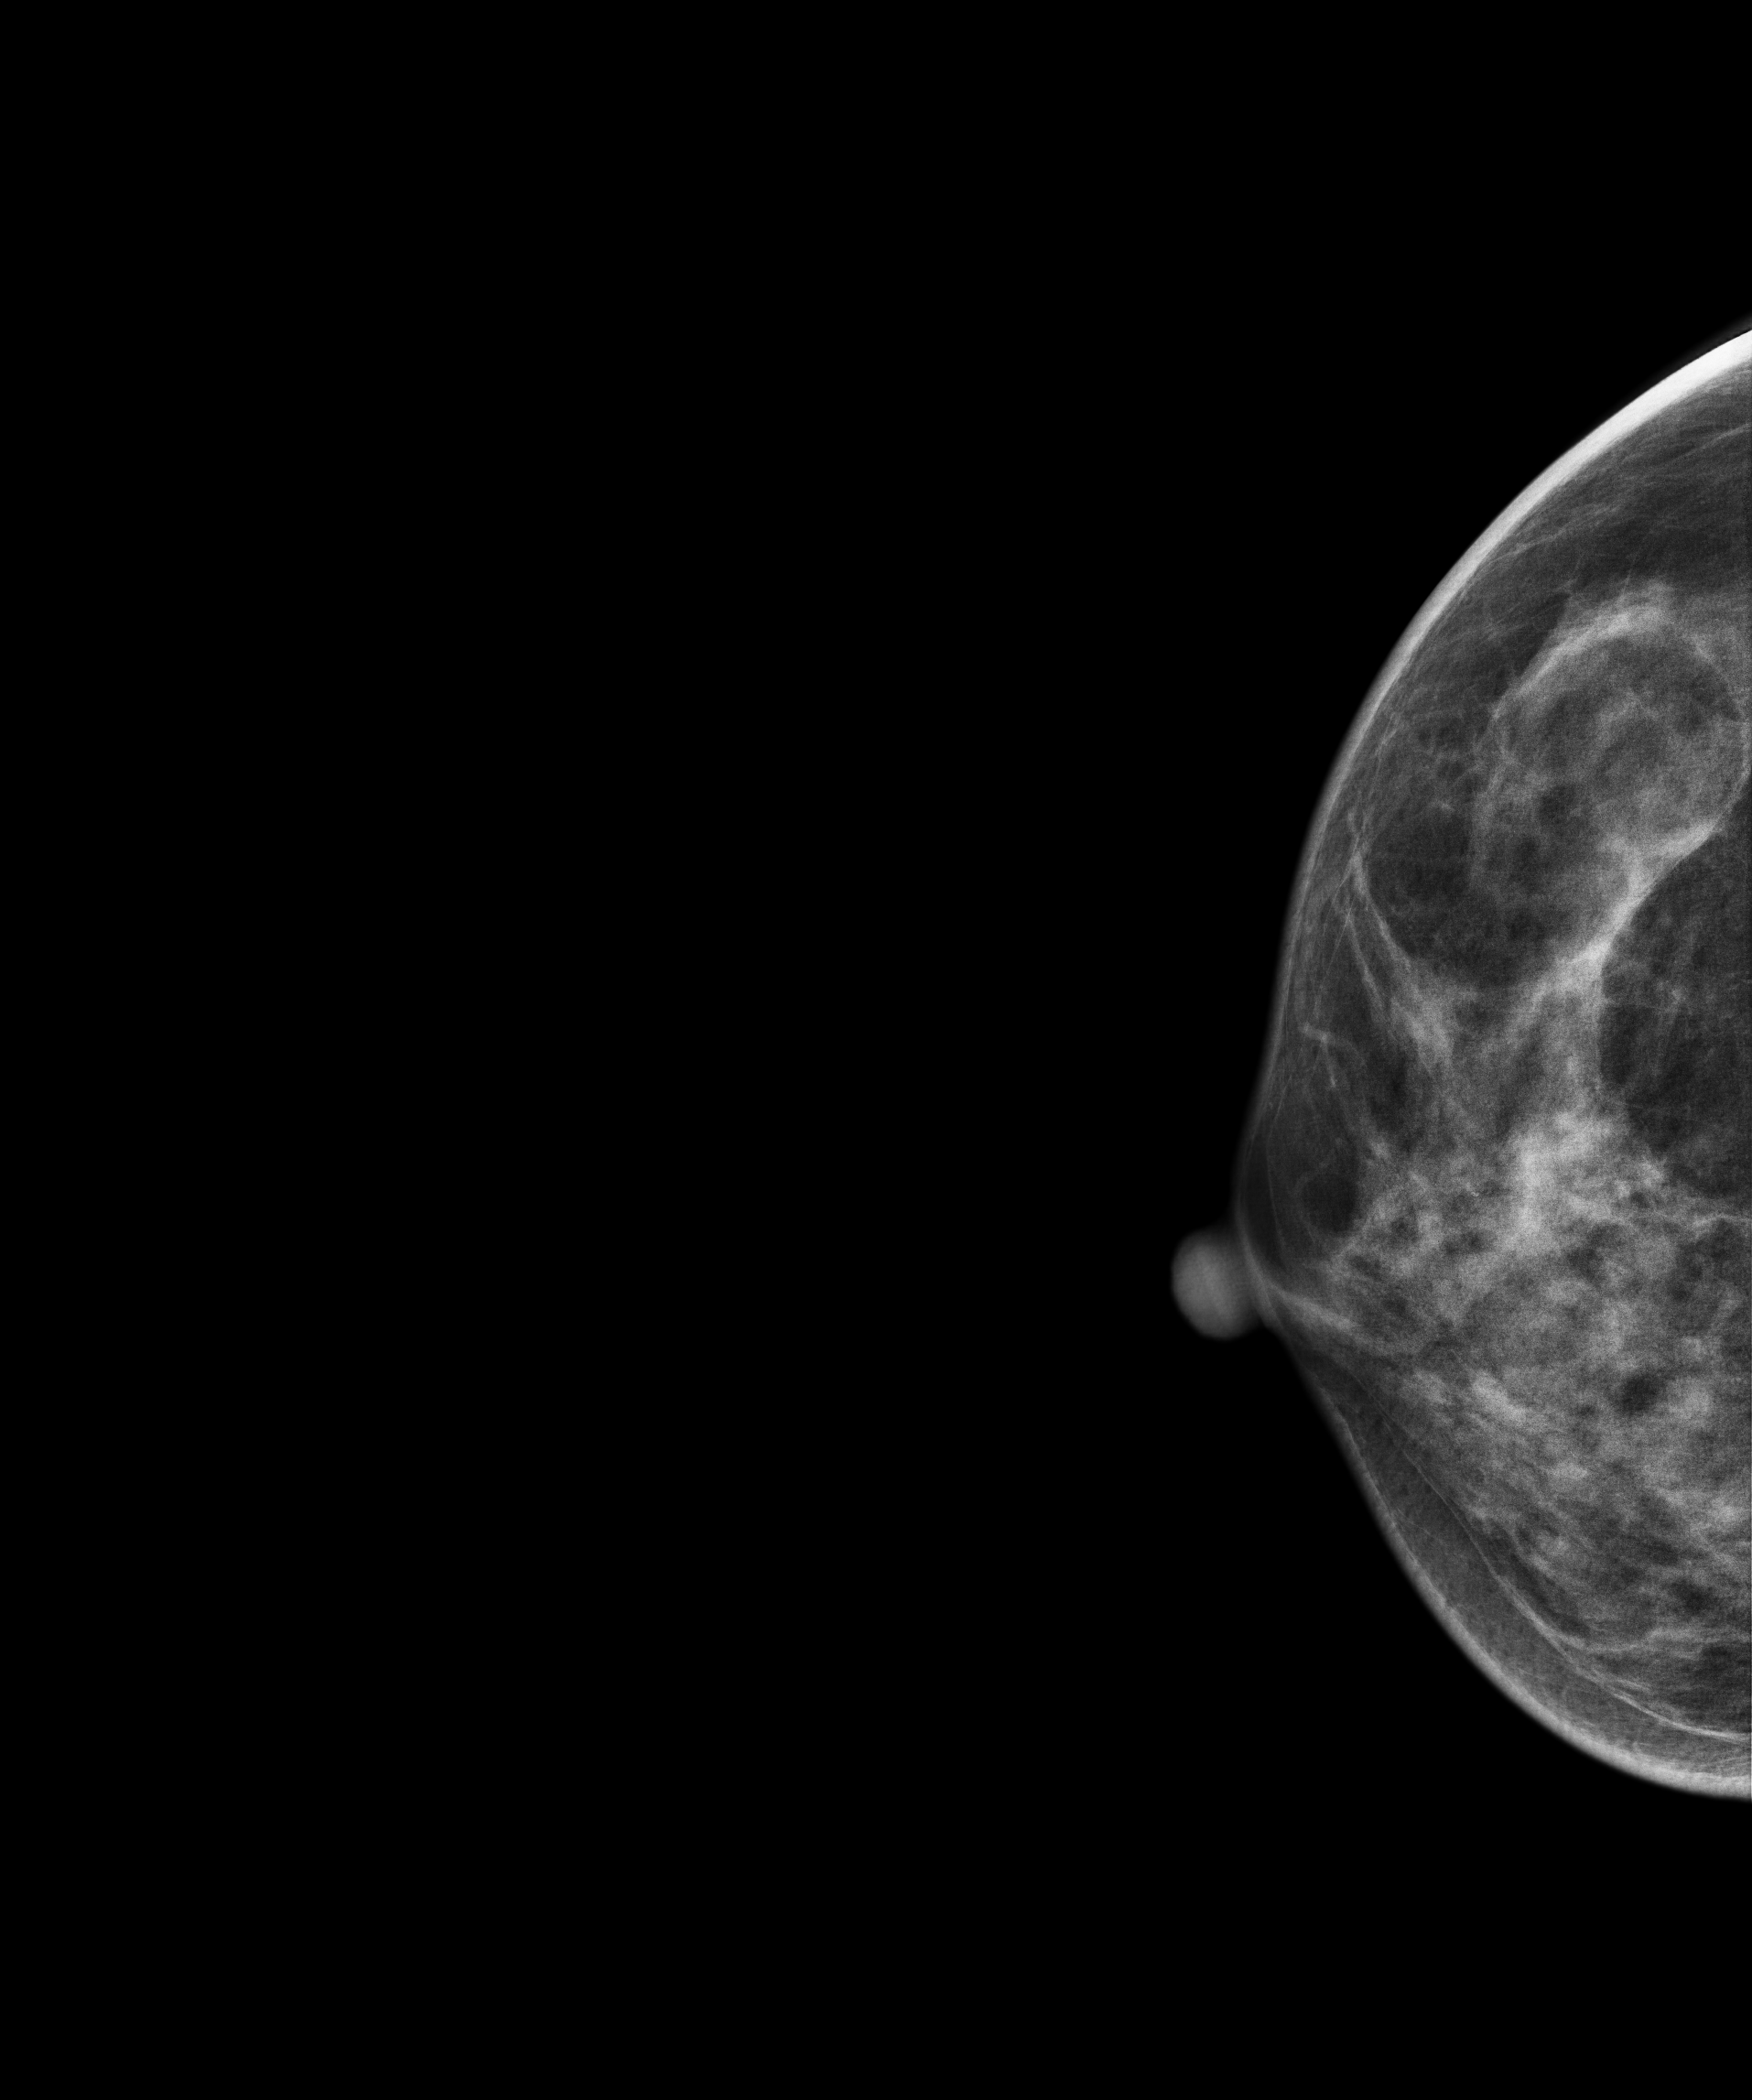
Mammogram — right CC. Patient age 43.
Contralateral breast — no documented abnormality on this side.